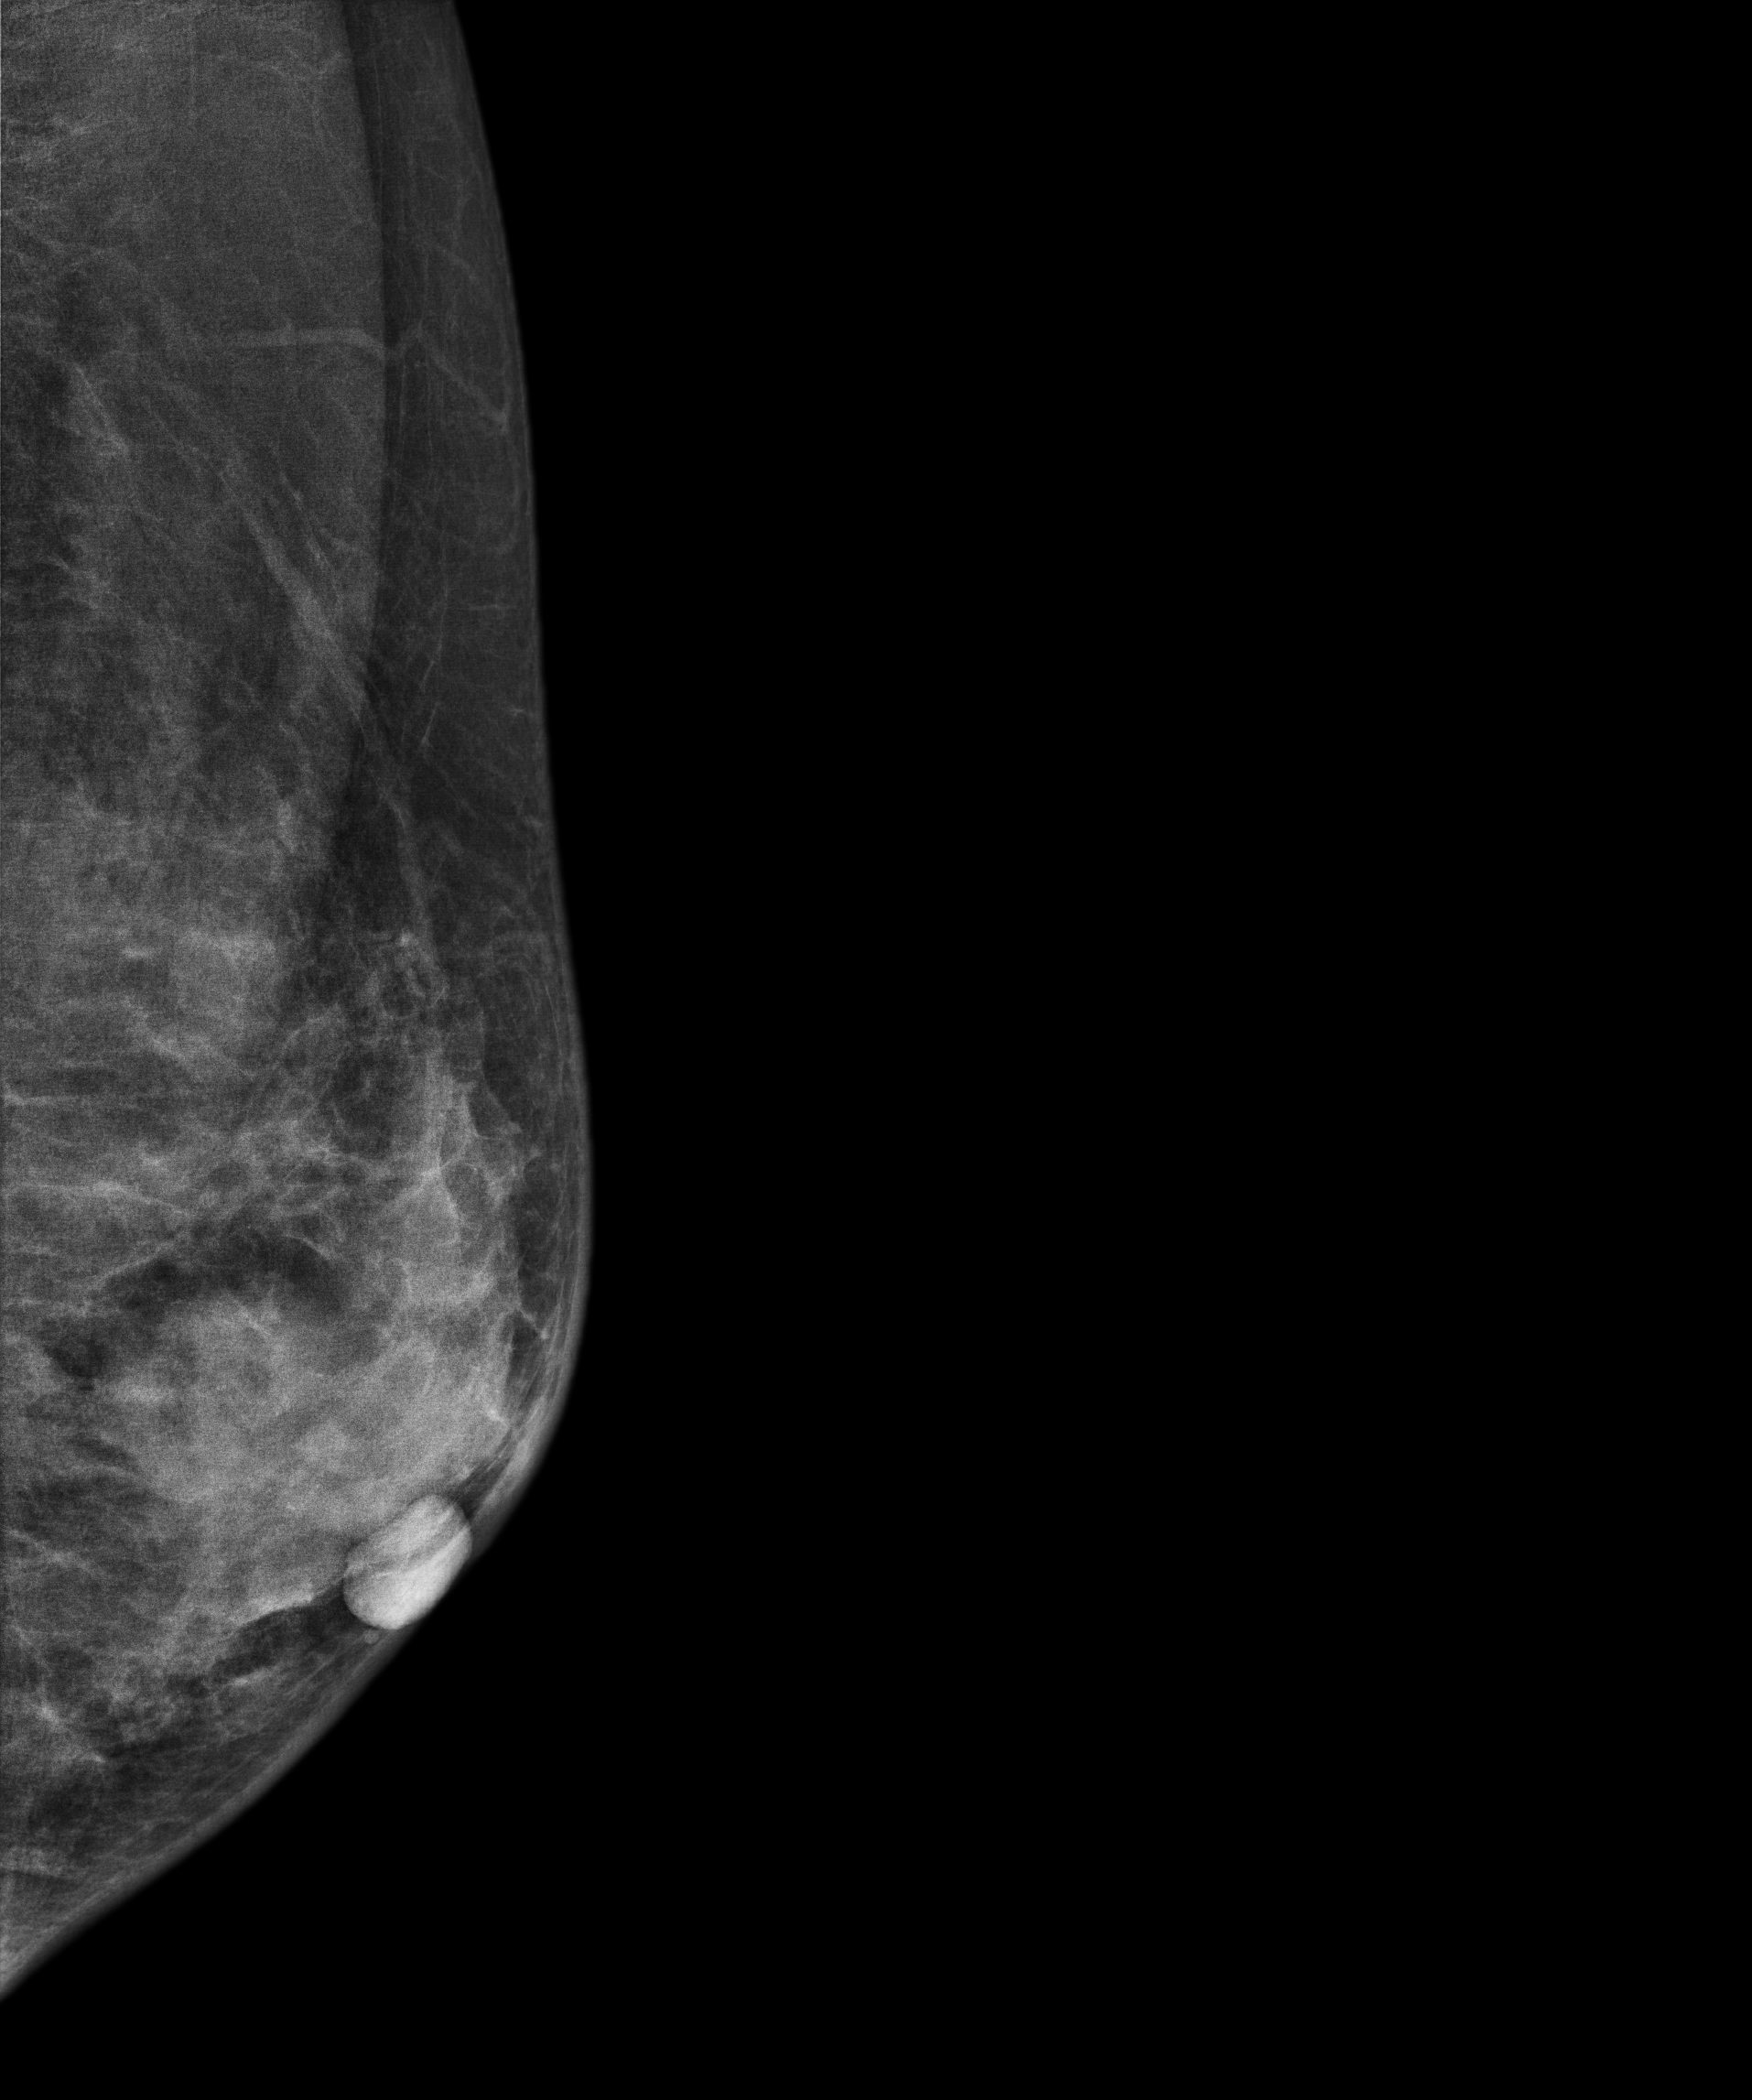
Digital mammography. Left breast, medio-lateral oblique projection. Patient age 42.
This breast has a mass, histologically confirmed malignant.